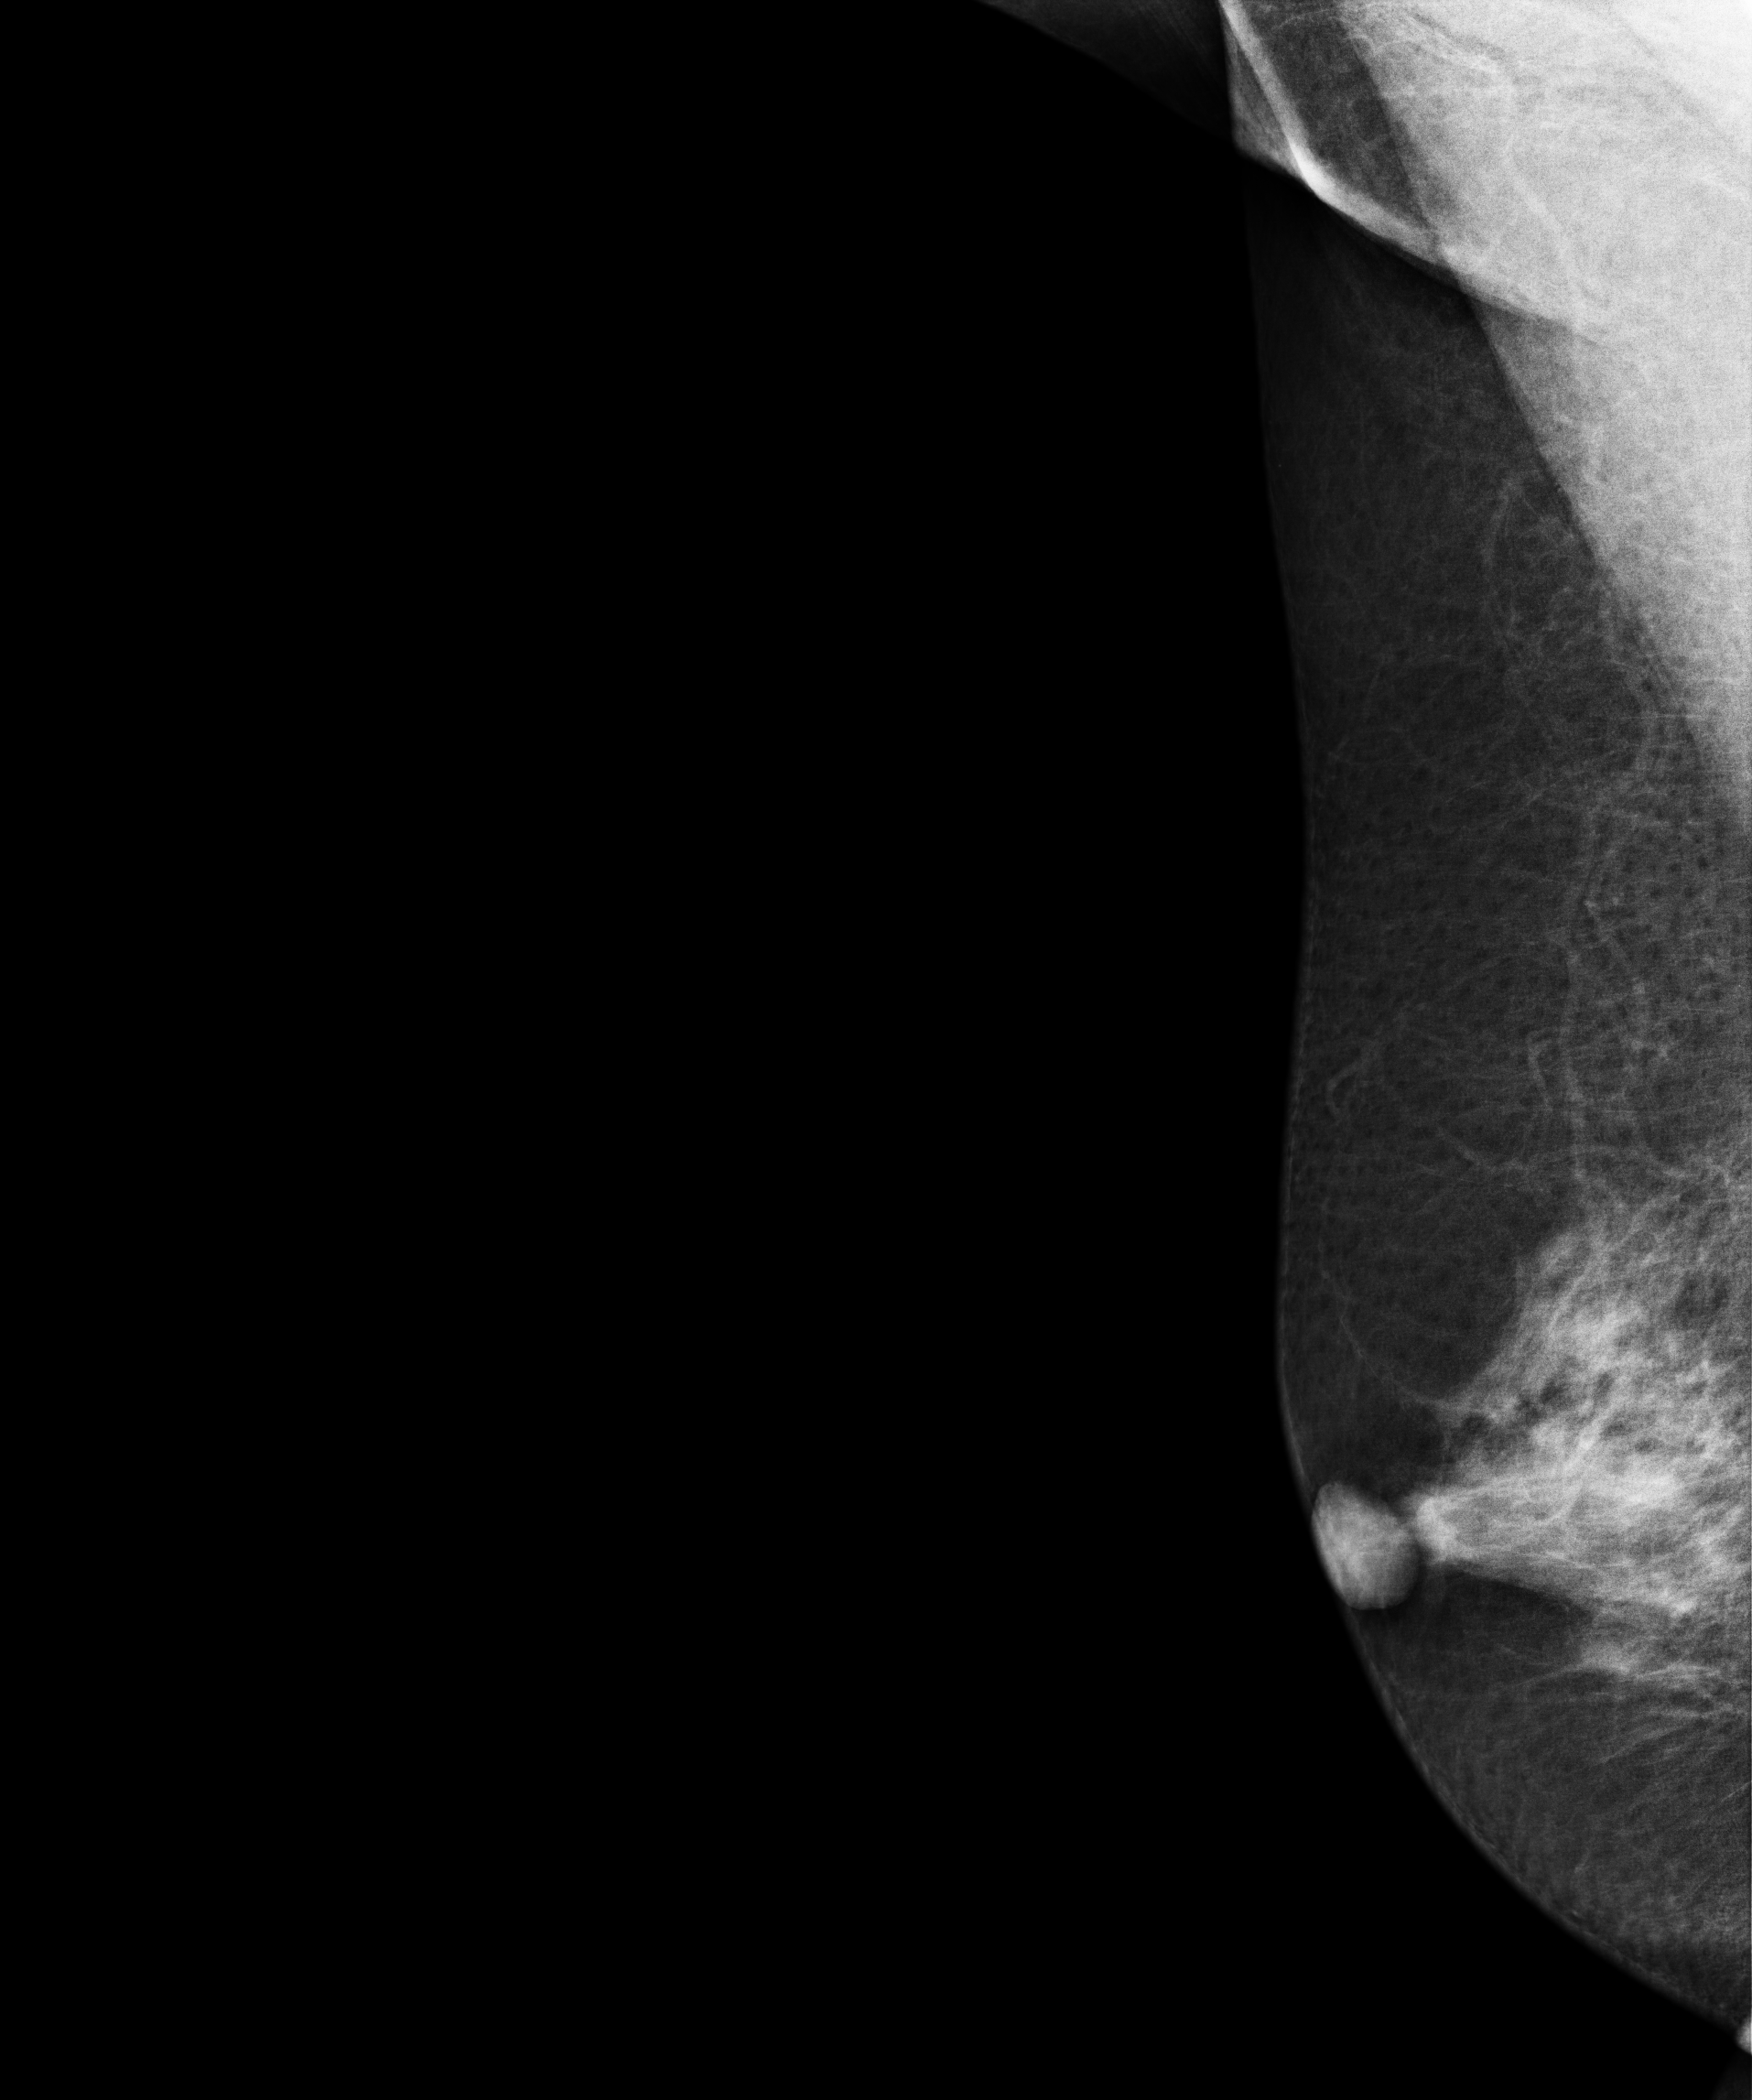
Medio-lateral oblique mammogram of the right breast. 55-year-old patient.
Contralateral breast — no documented abnormality on this side.